Right-breast mammogram, CC. 41 y/o patient.
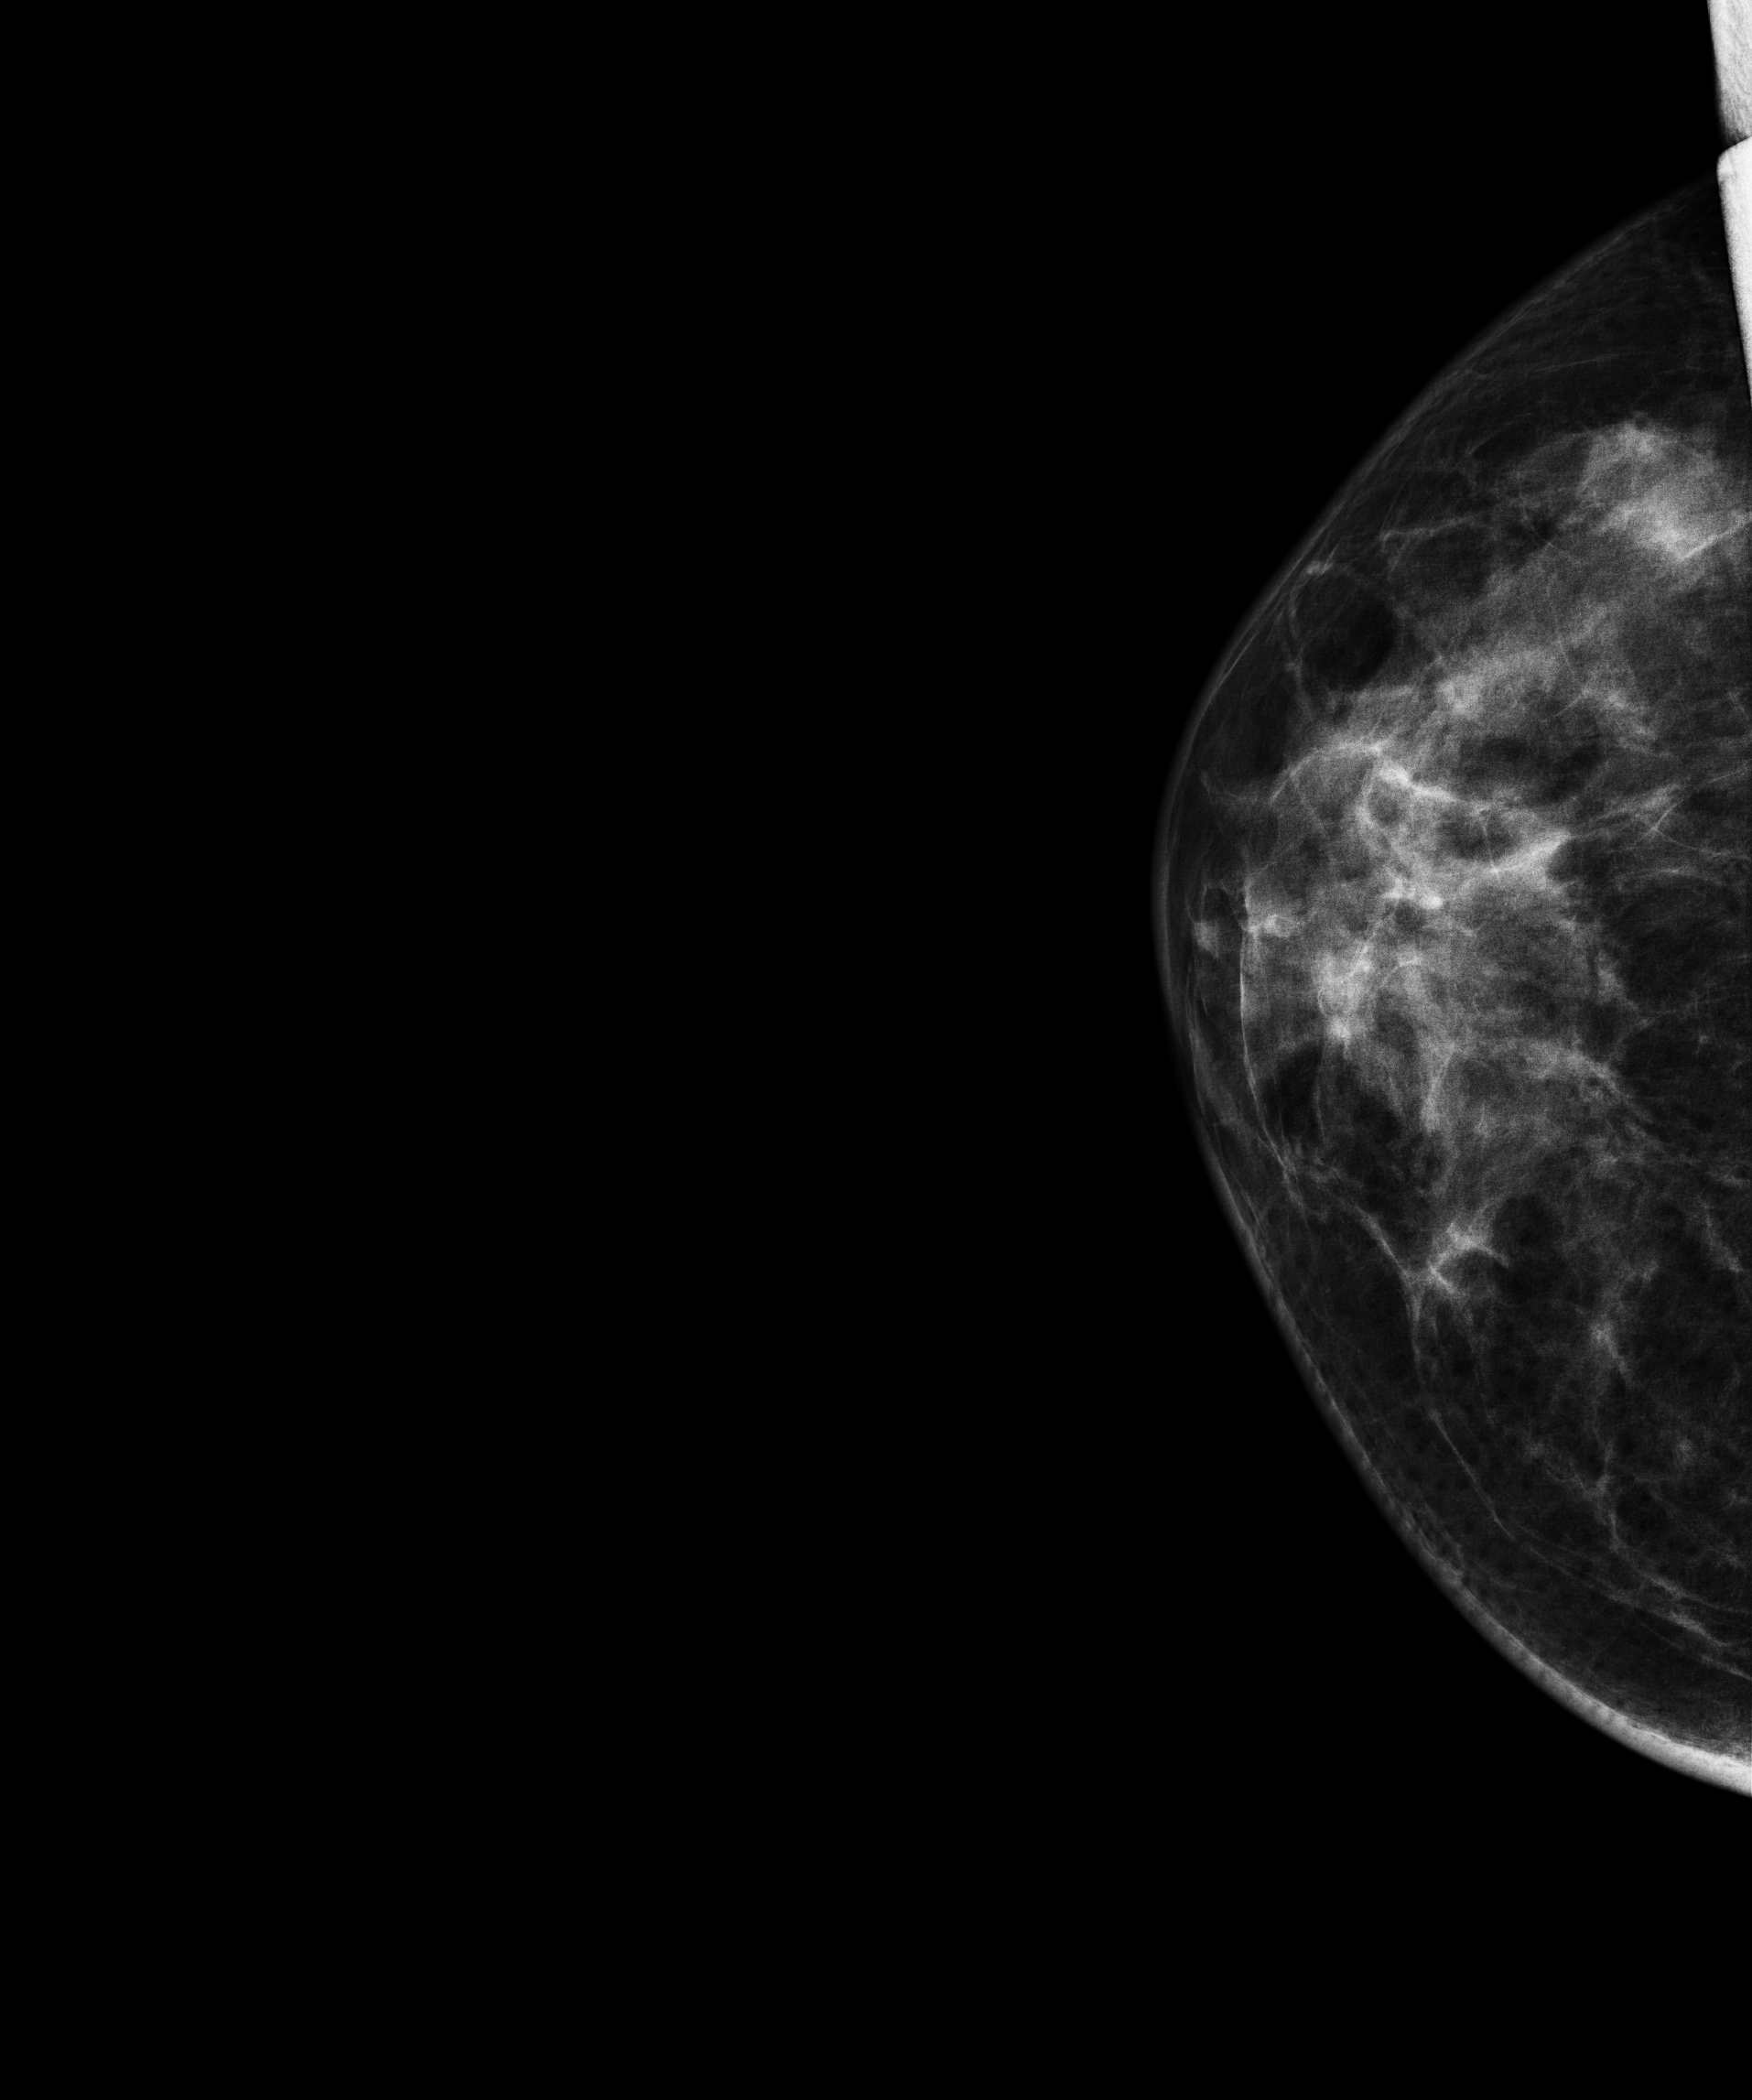
Contralateral breast — no documented abnormality on this side.